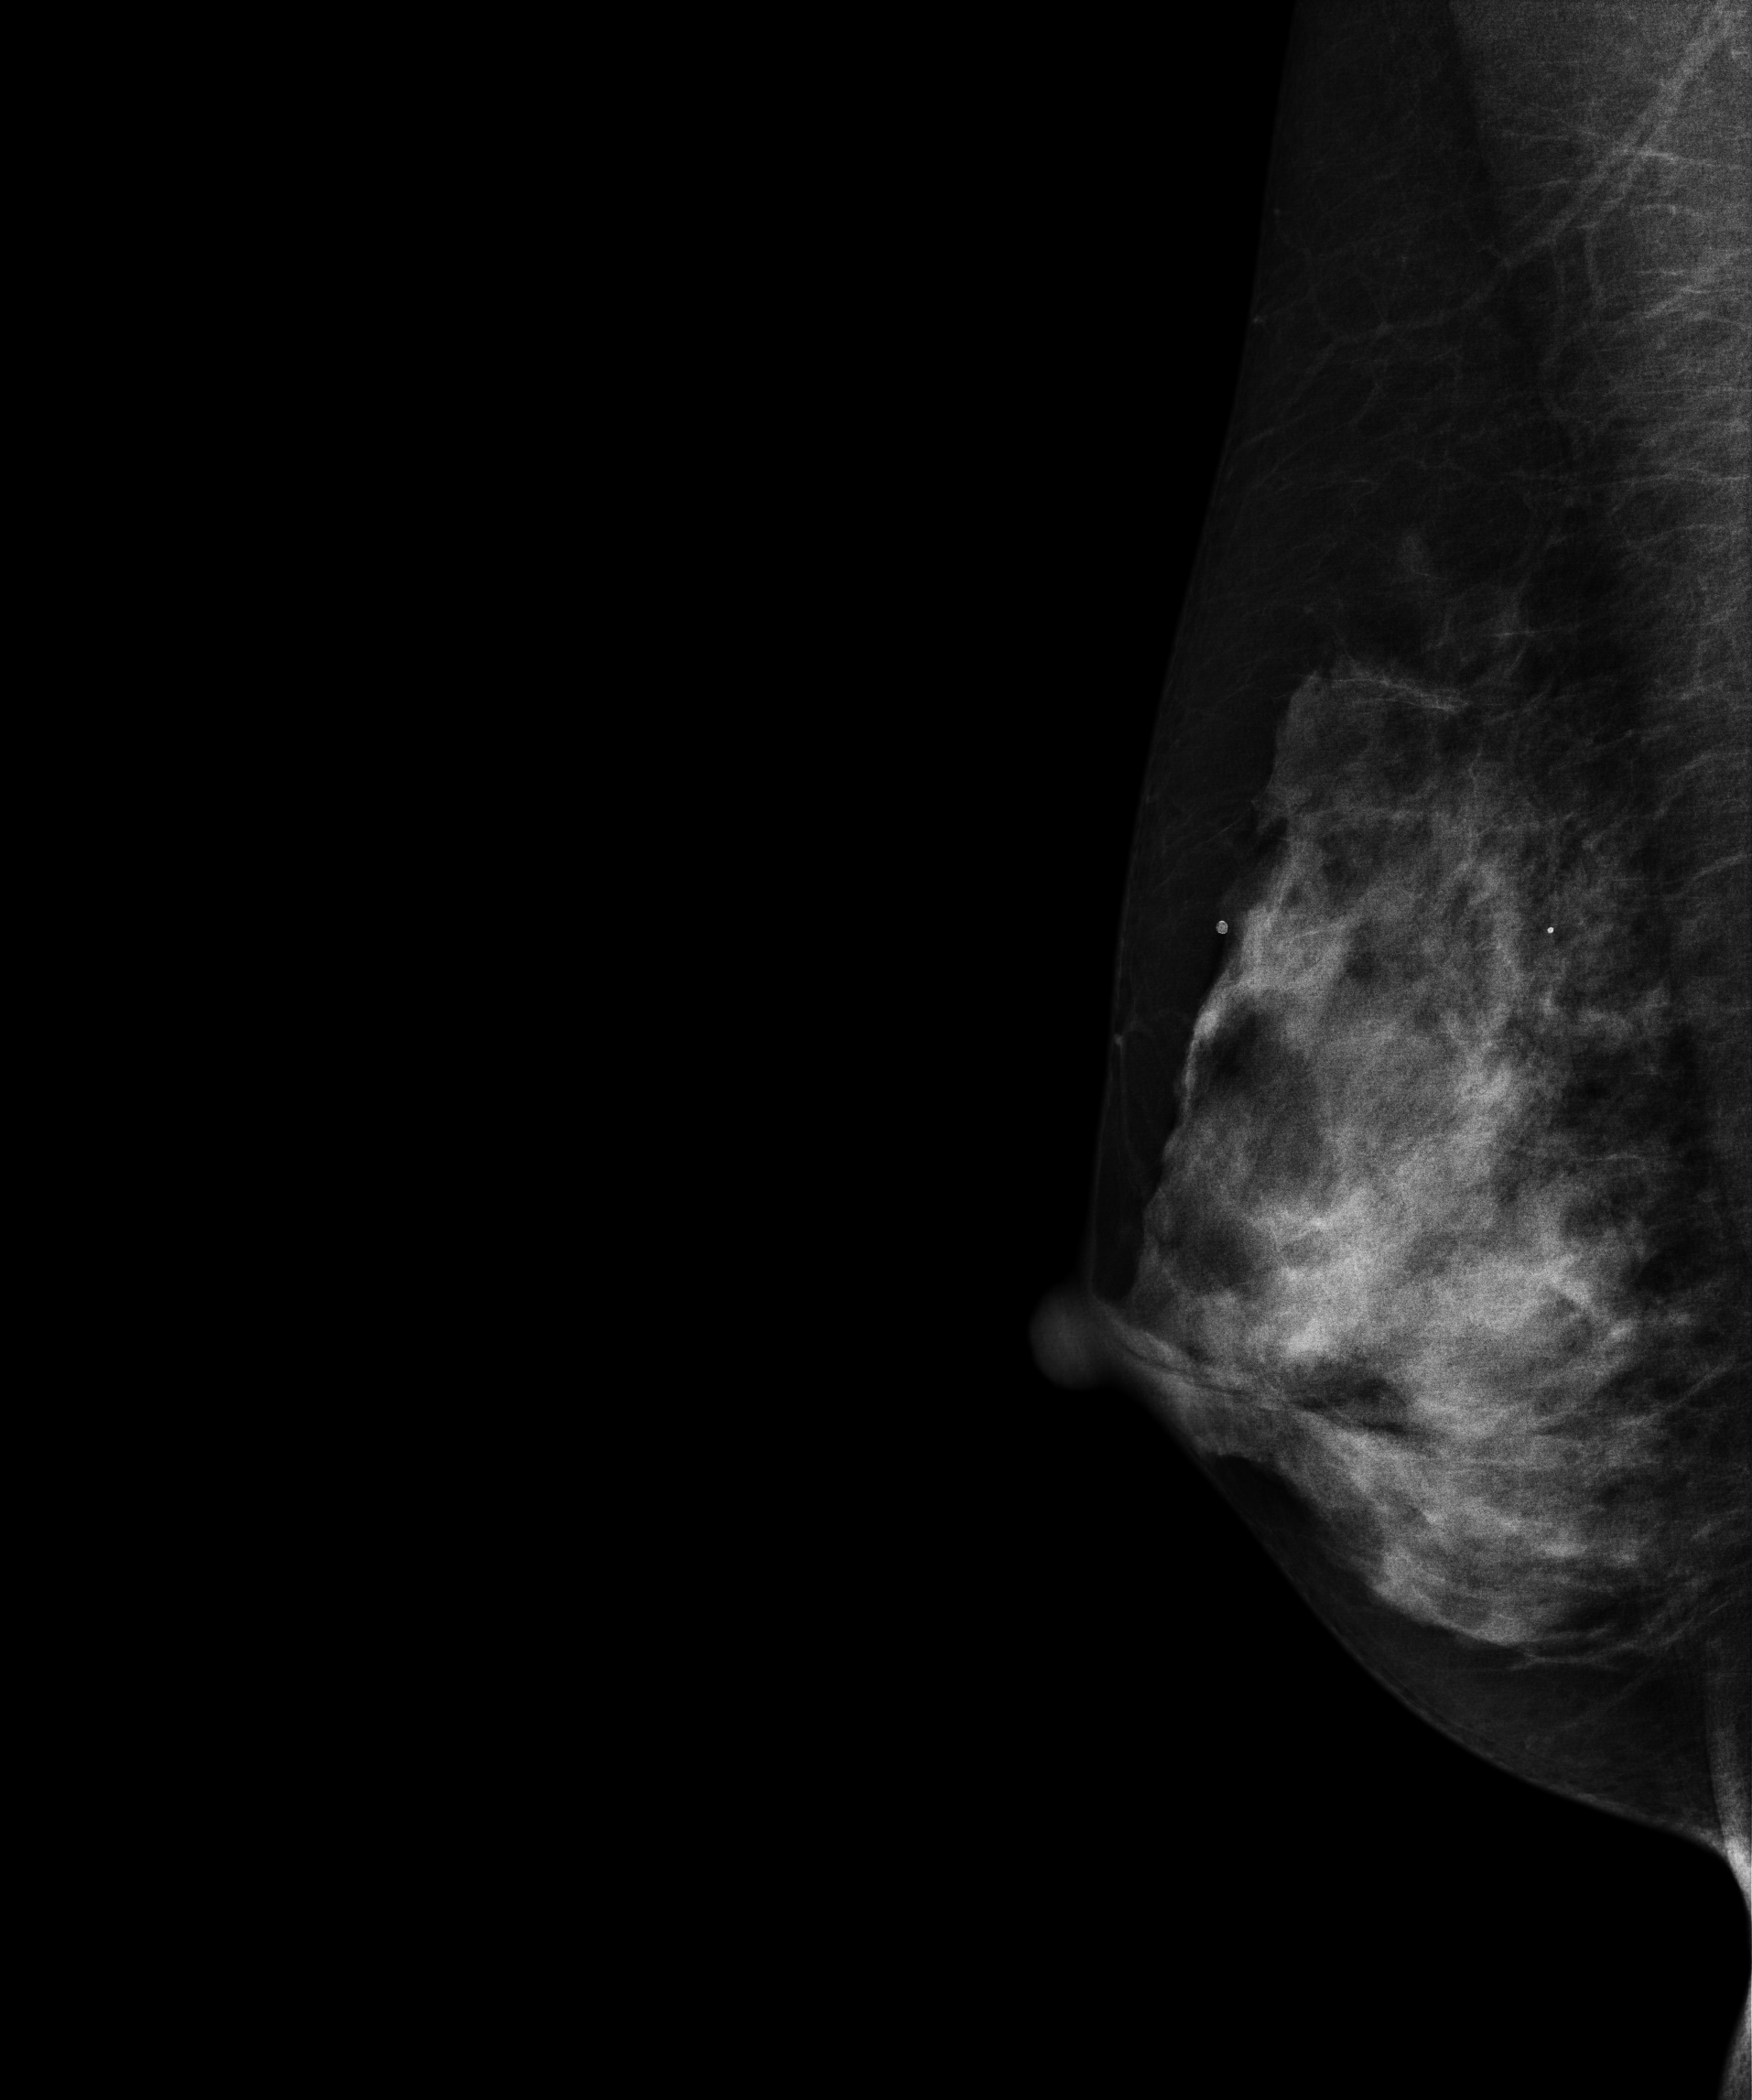
Digital mammography. Right breast, medio-lateral oblique projection. Patient age 44.
Contralateral breast — no documented abnormality on this side.